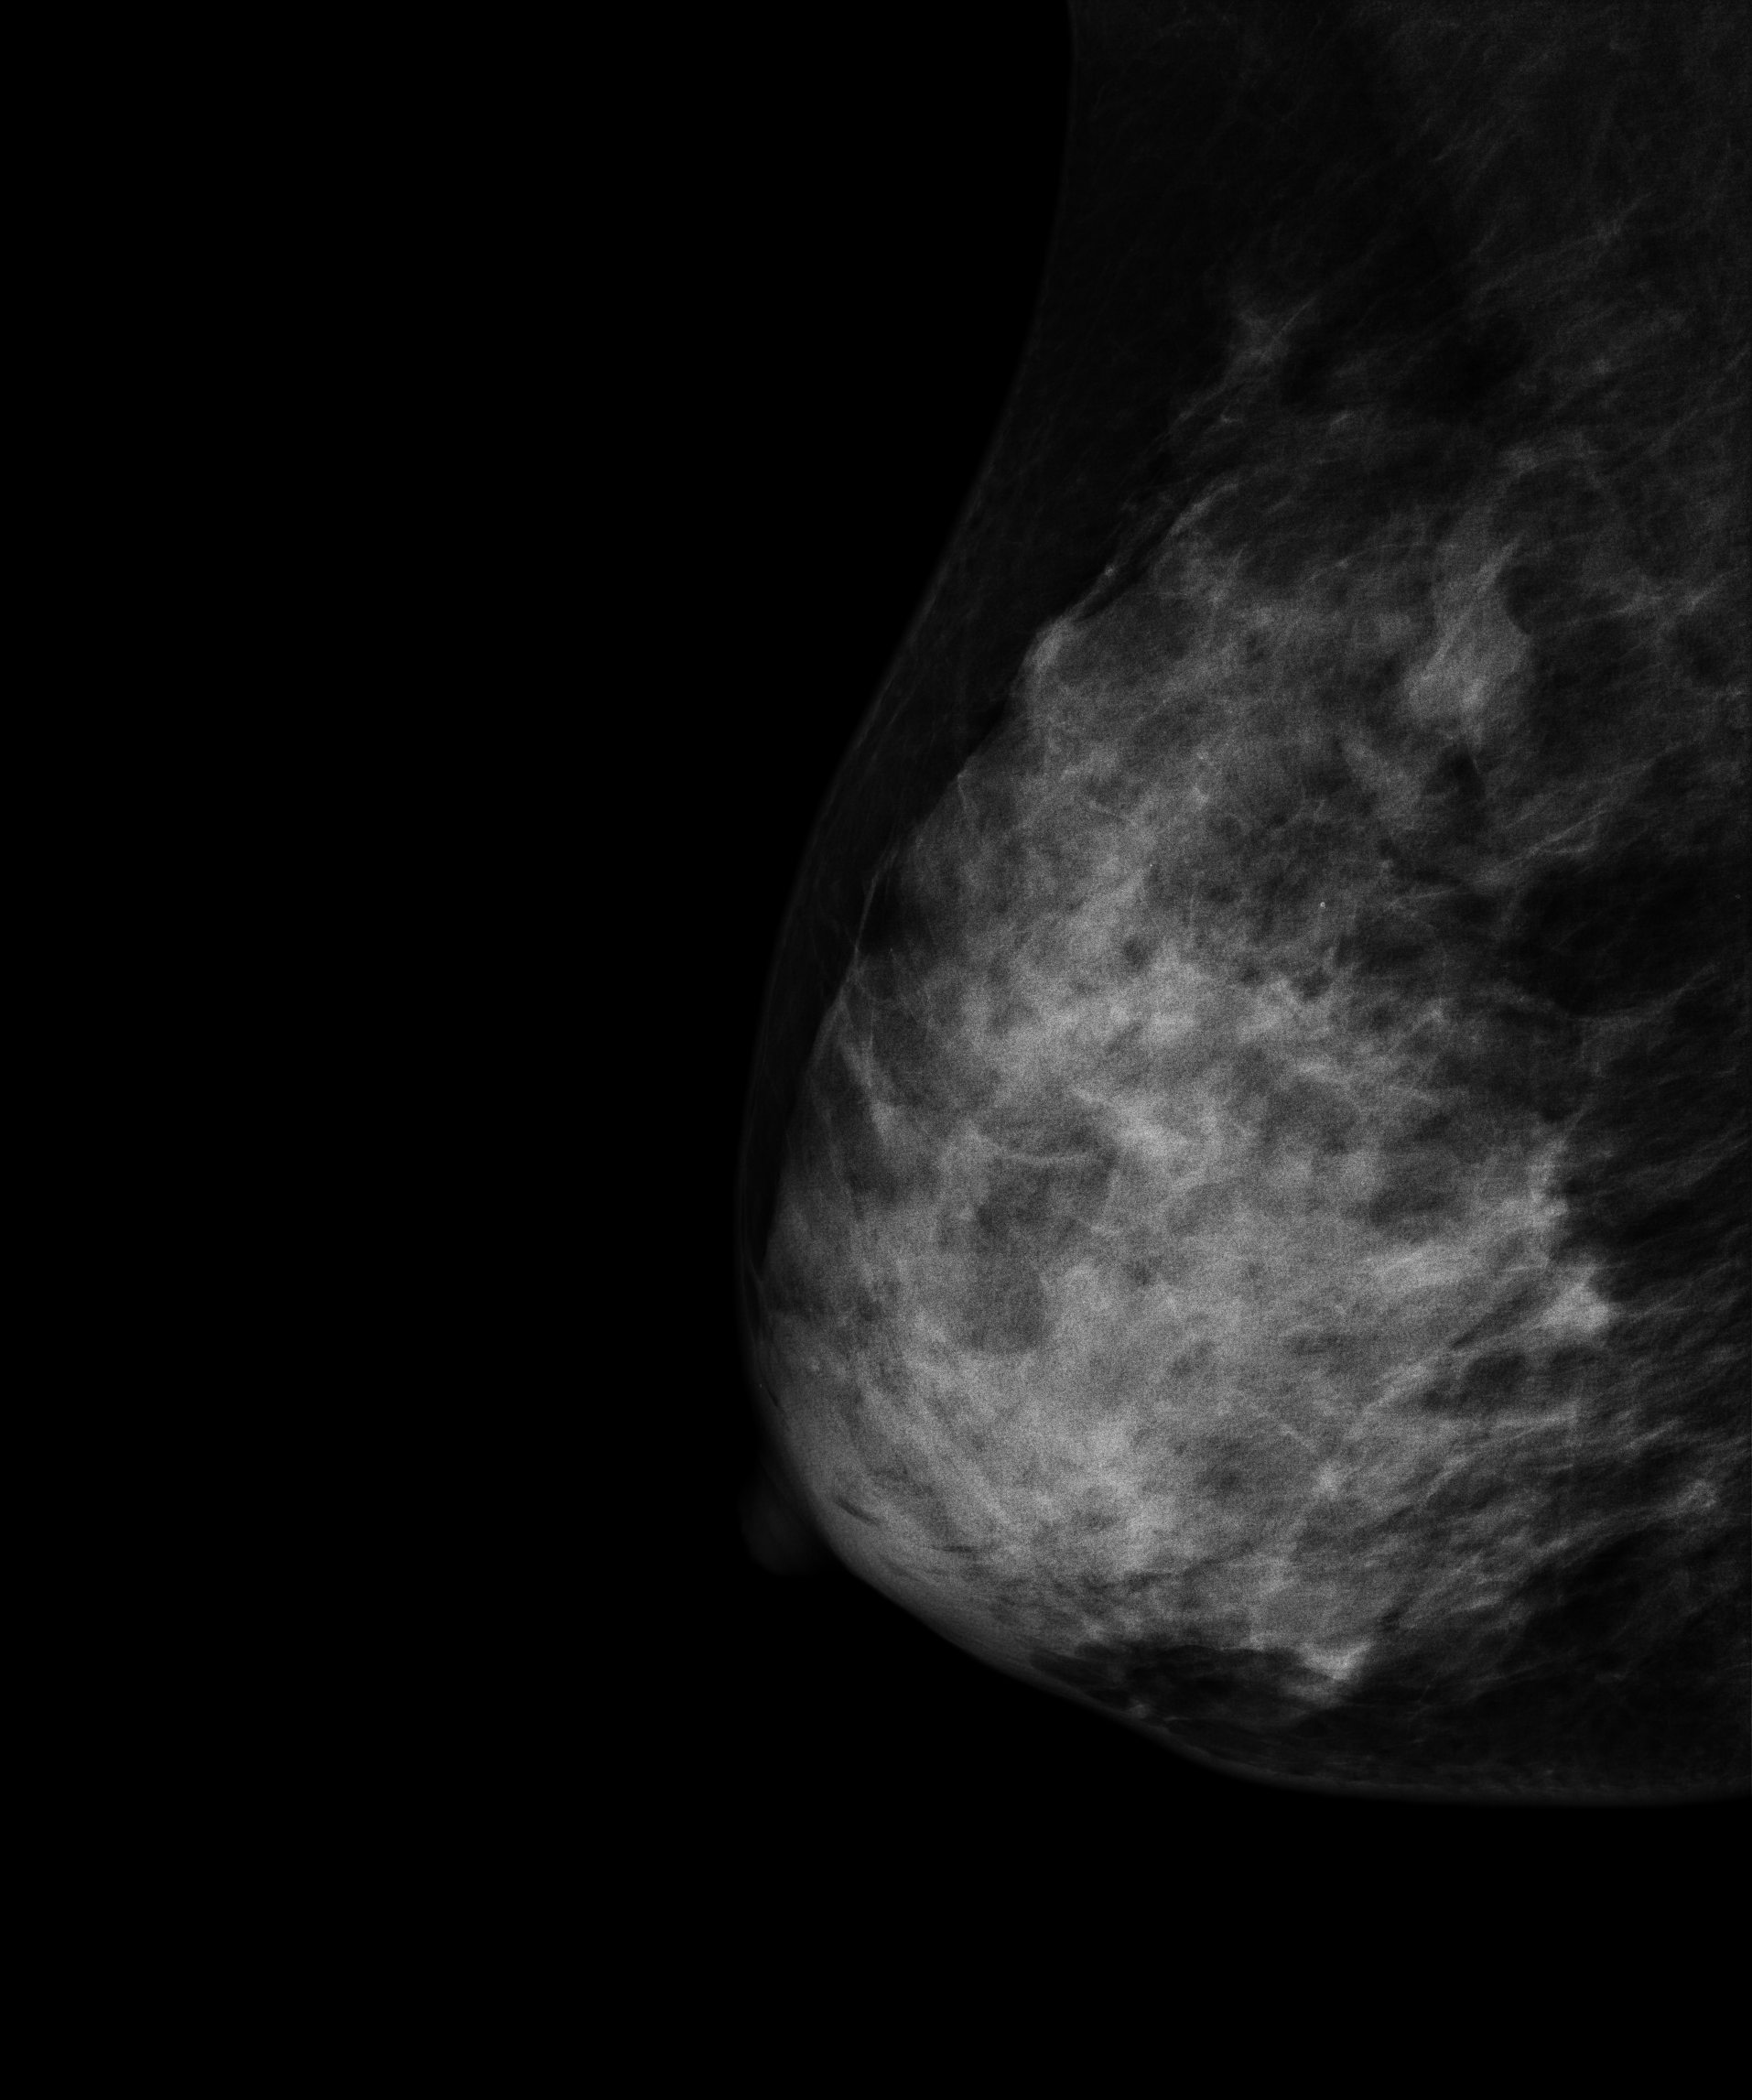
MLO mammogram of the right breast. 52-year-old patient.
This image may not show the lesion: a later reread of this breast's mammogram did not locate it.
This breast has a mass, histologically confirmed malignant. Molecular subtype: luminal B.